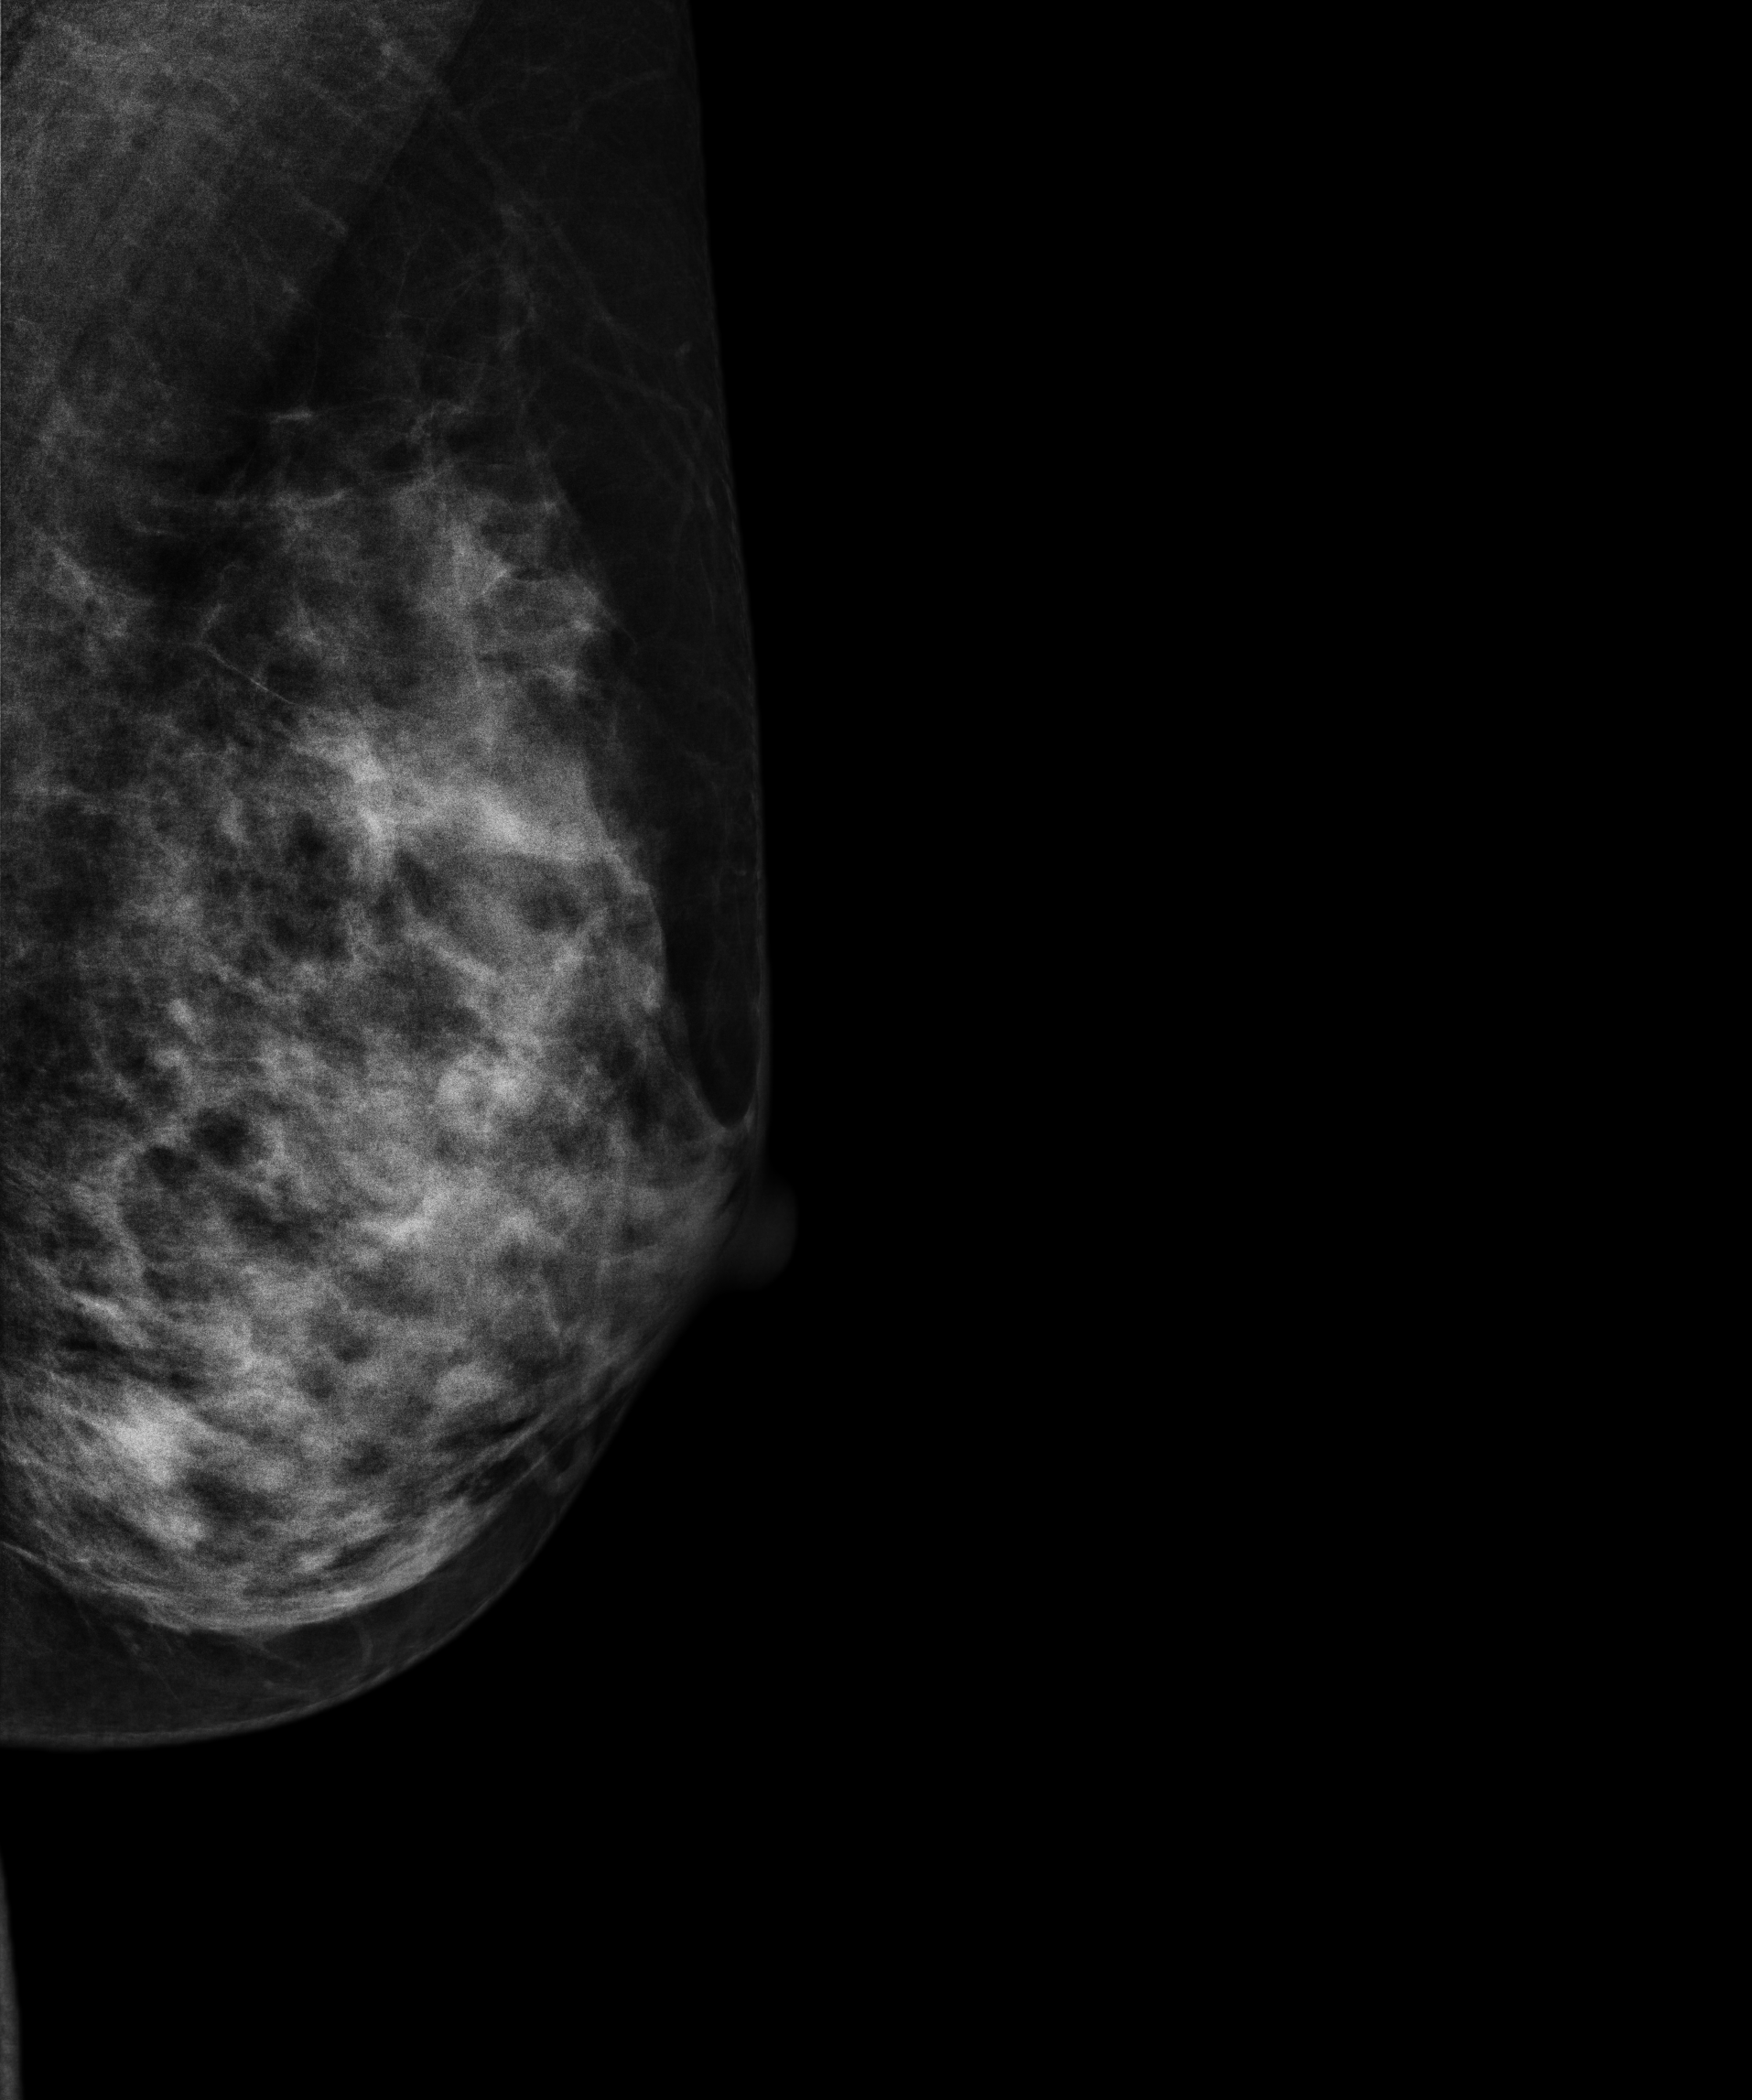
Digital mammography. Left breast, medio-lateral oblique projection. Patient age 40.
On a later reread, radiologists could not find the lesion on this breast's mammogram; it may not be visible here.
This breast has a mass, biopsy-proven benign.